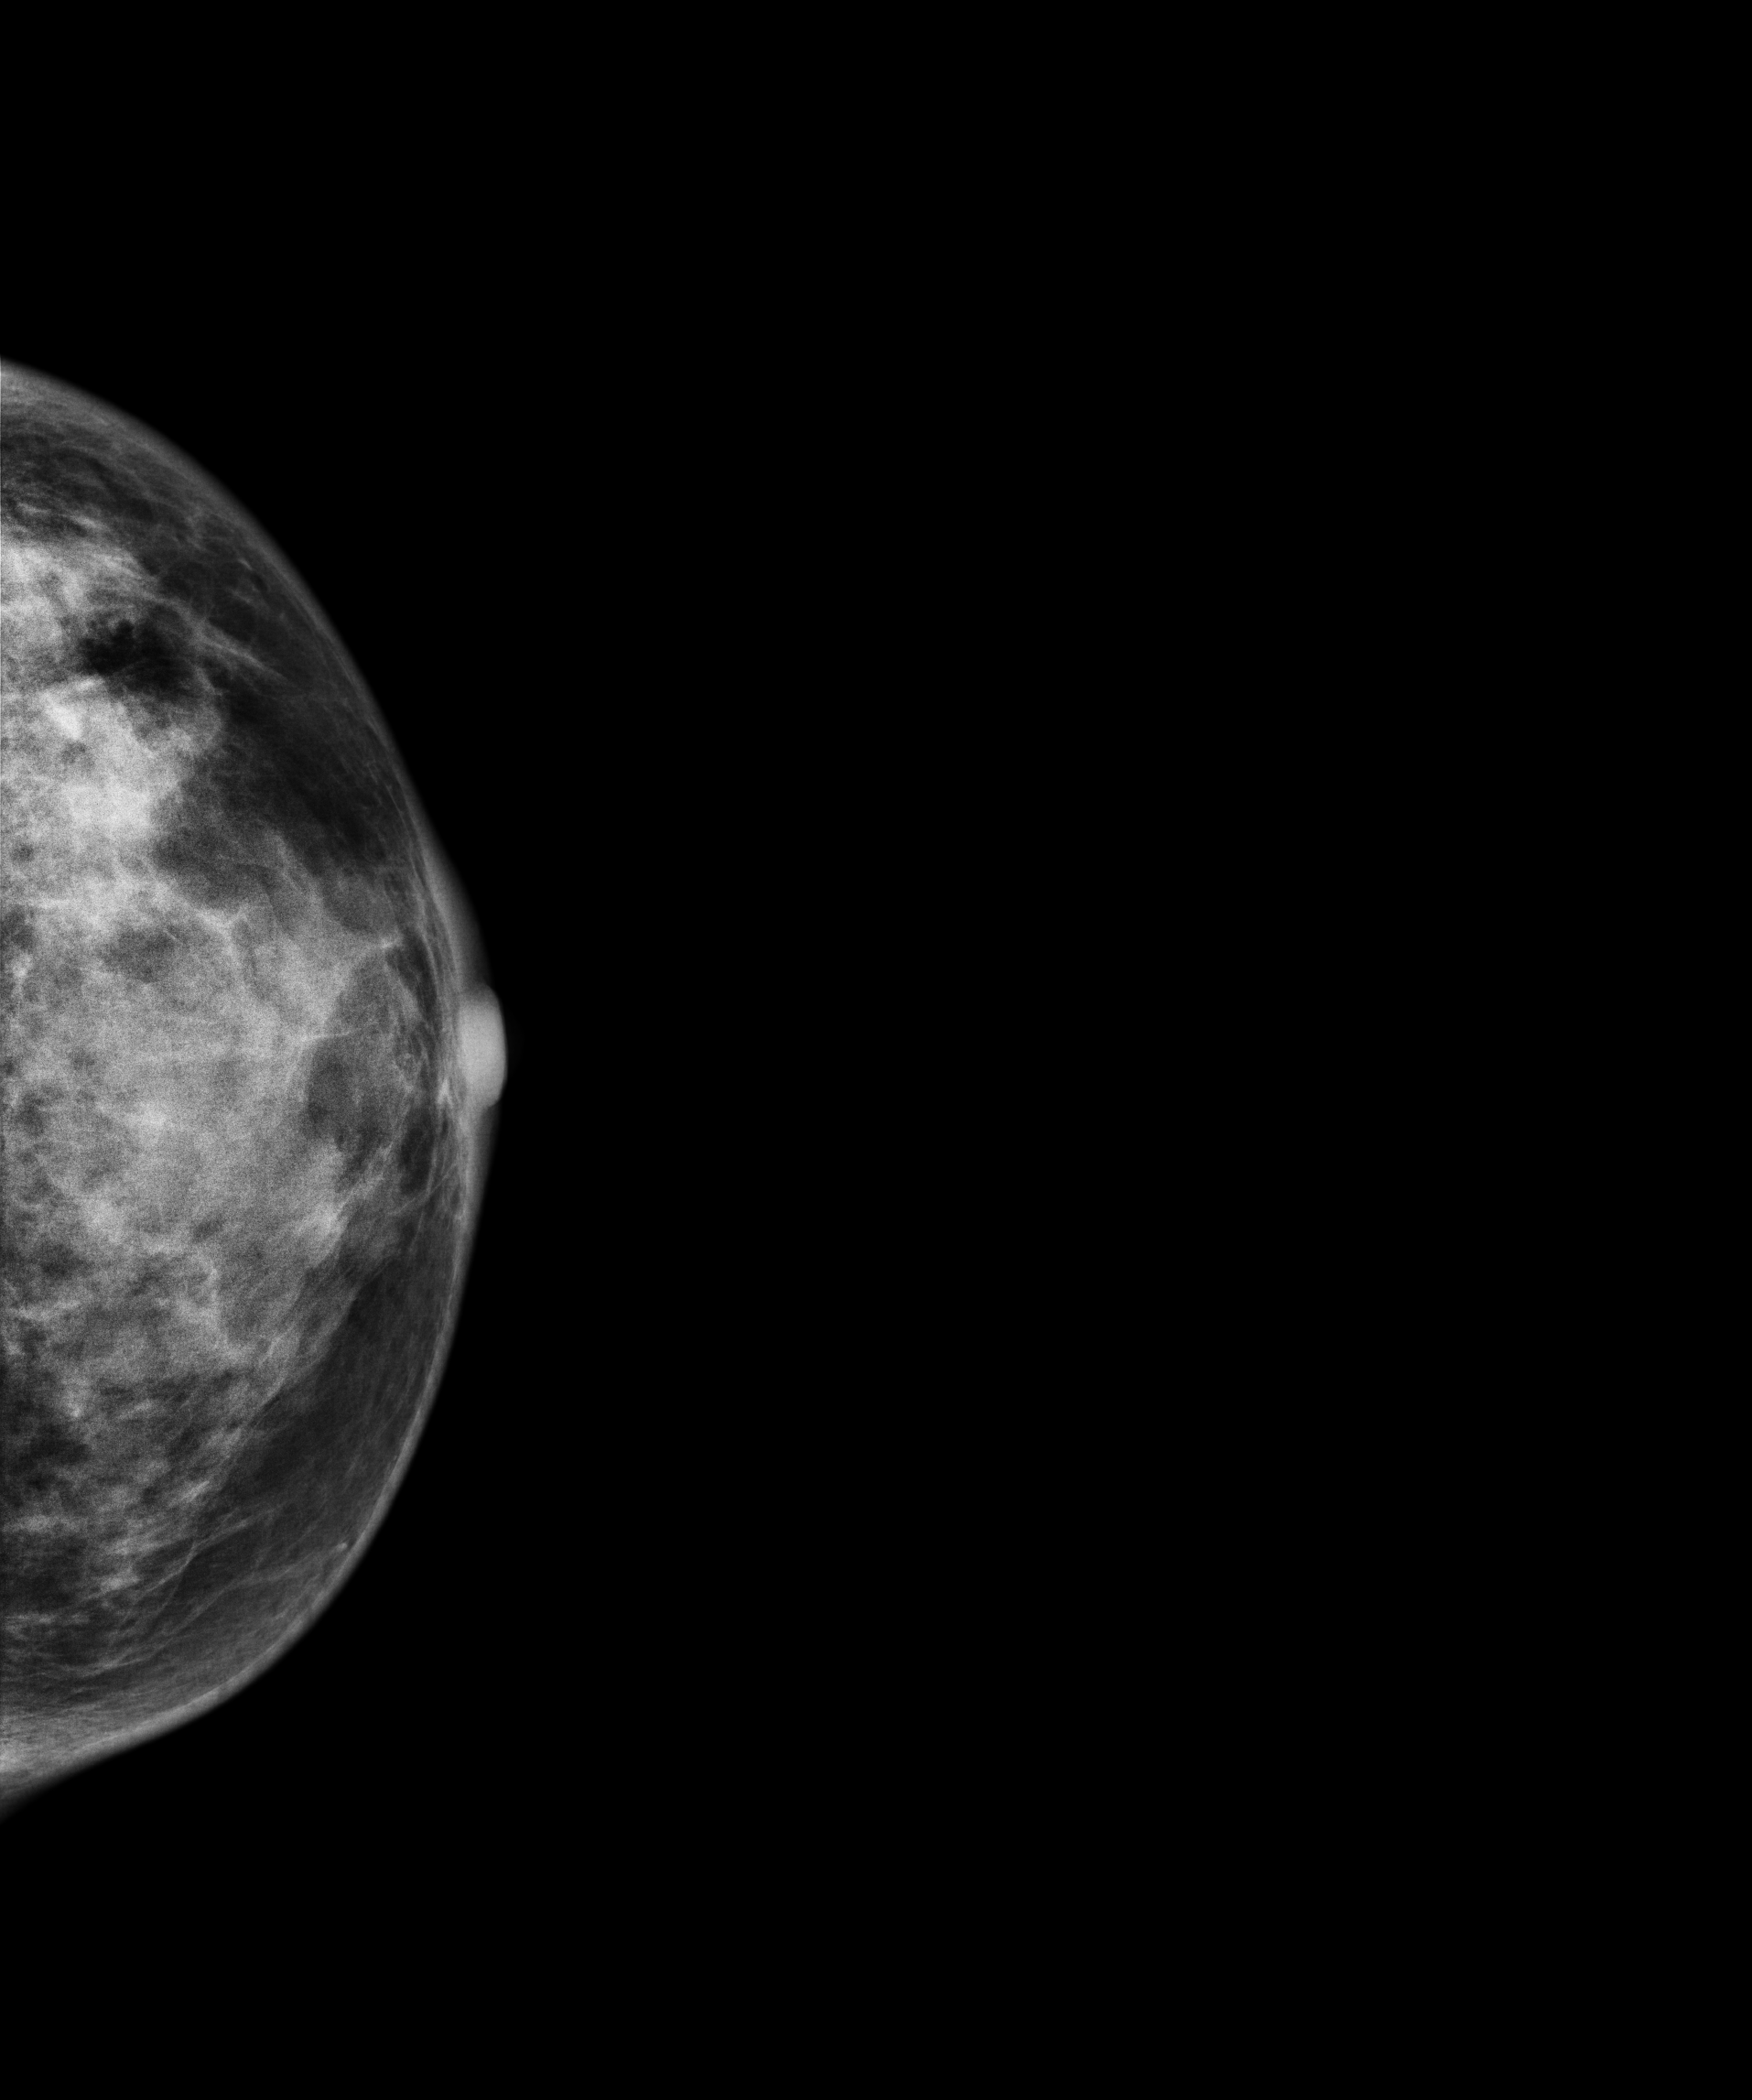
Left-breast mammogram, cranio-caudal. 35 y/o patient.
This breast has a mass, histologically confirmed malignant. Molecular subtype: triple-negative.